Mammogram — left MLO. Patient age 68.
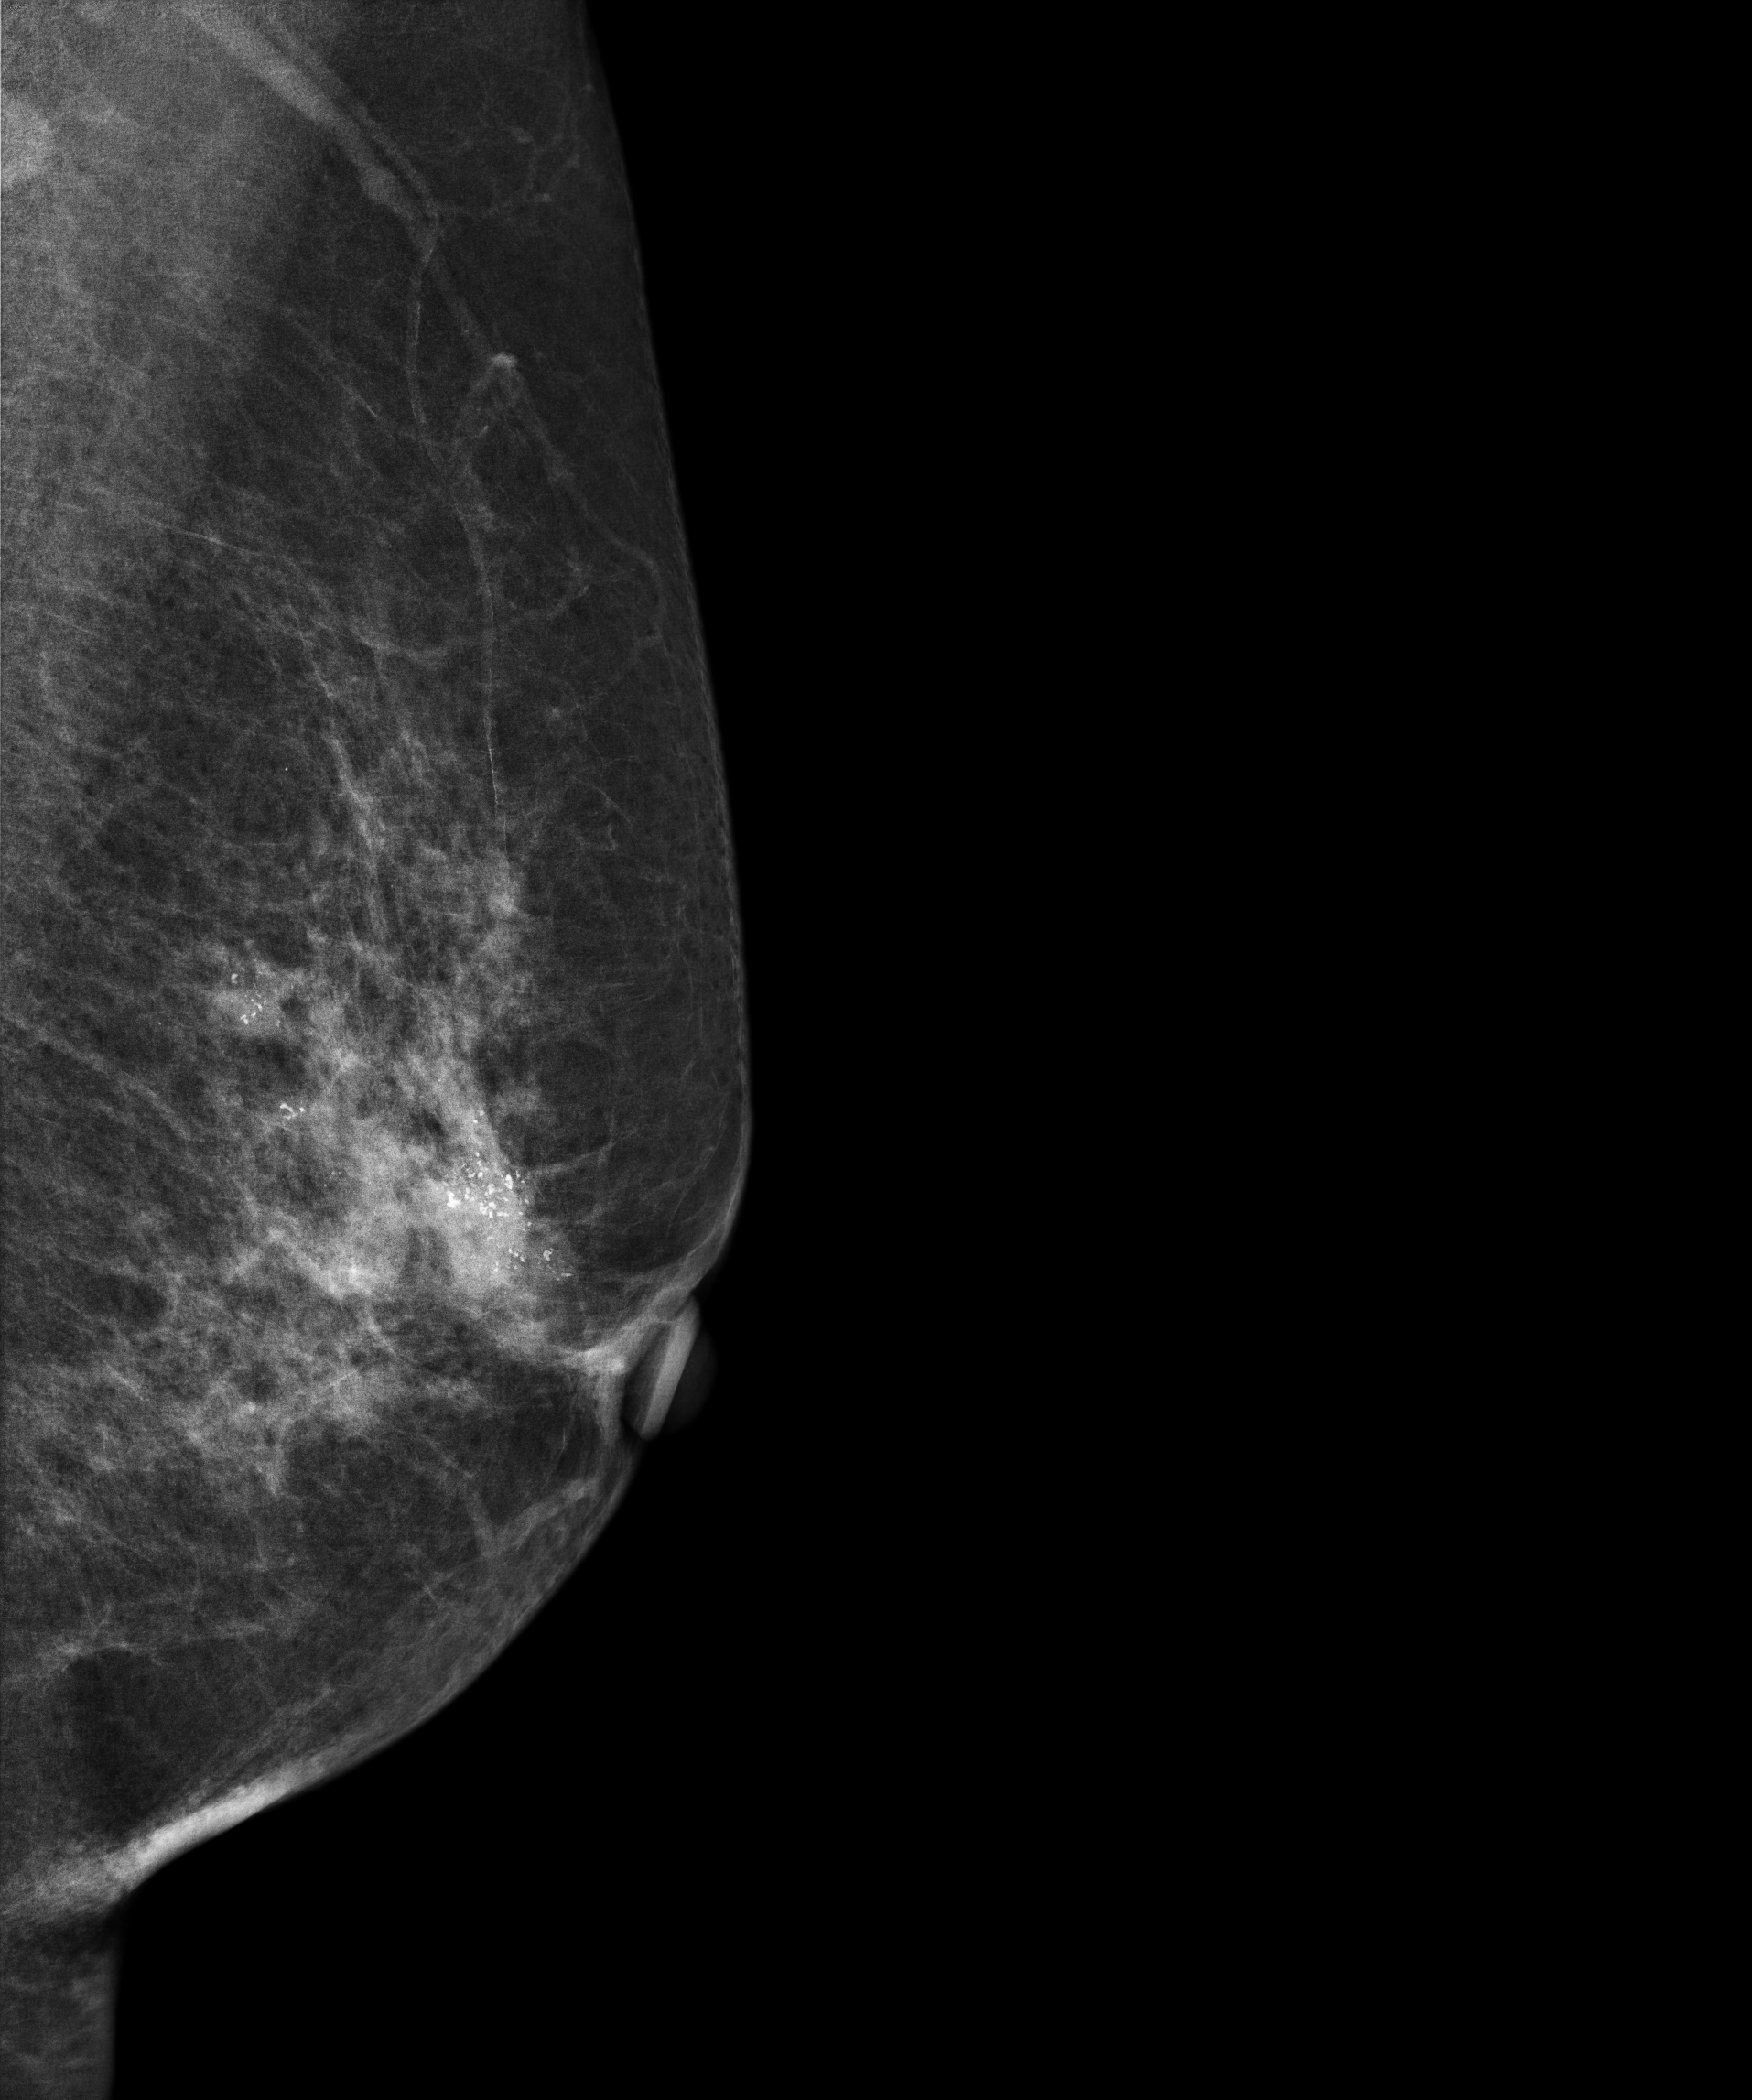
This breast has a mass and calcifications, biopsy-confirmed malignant.